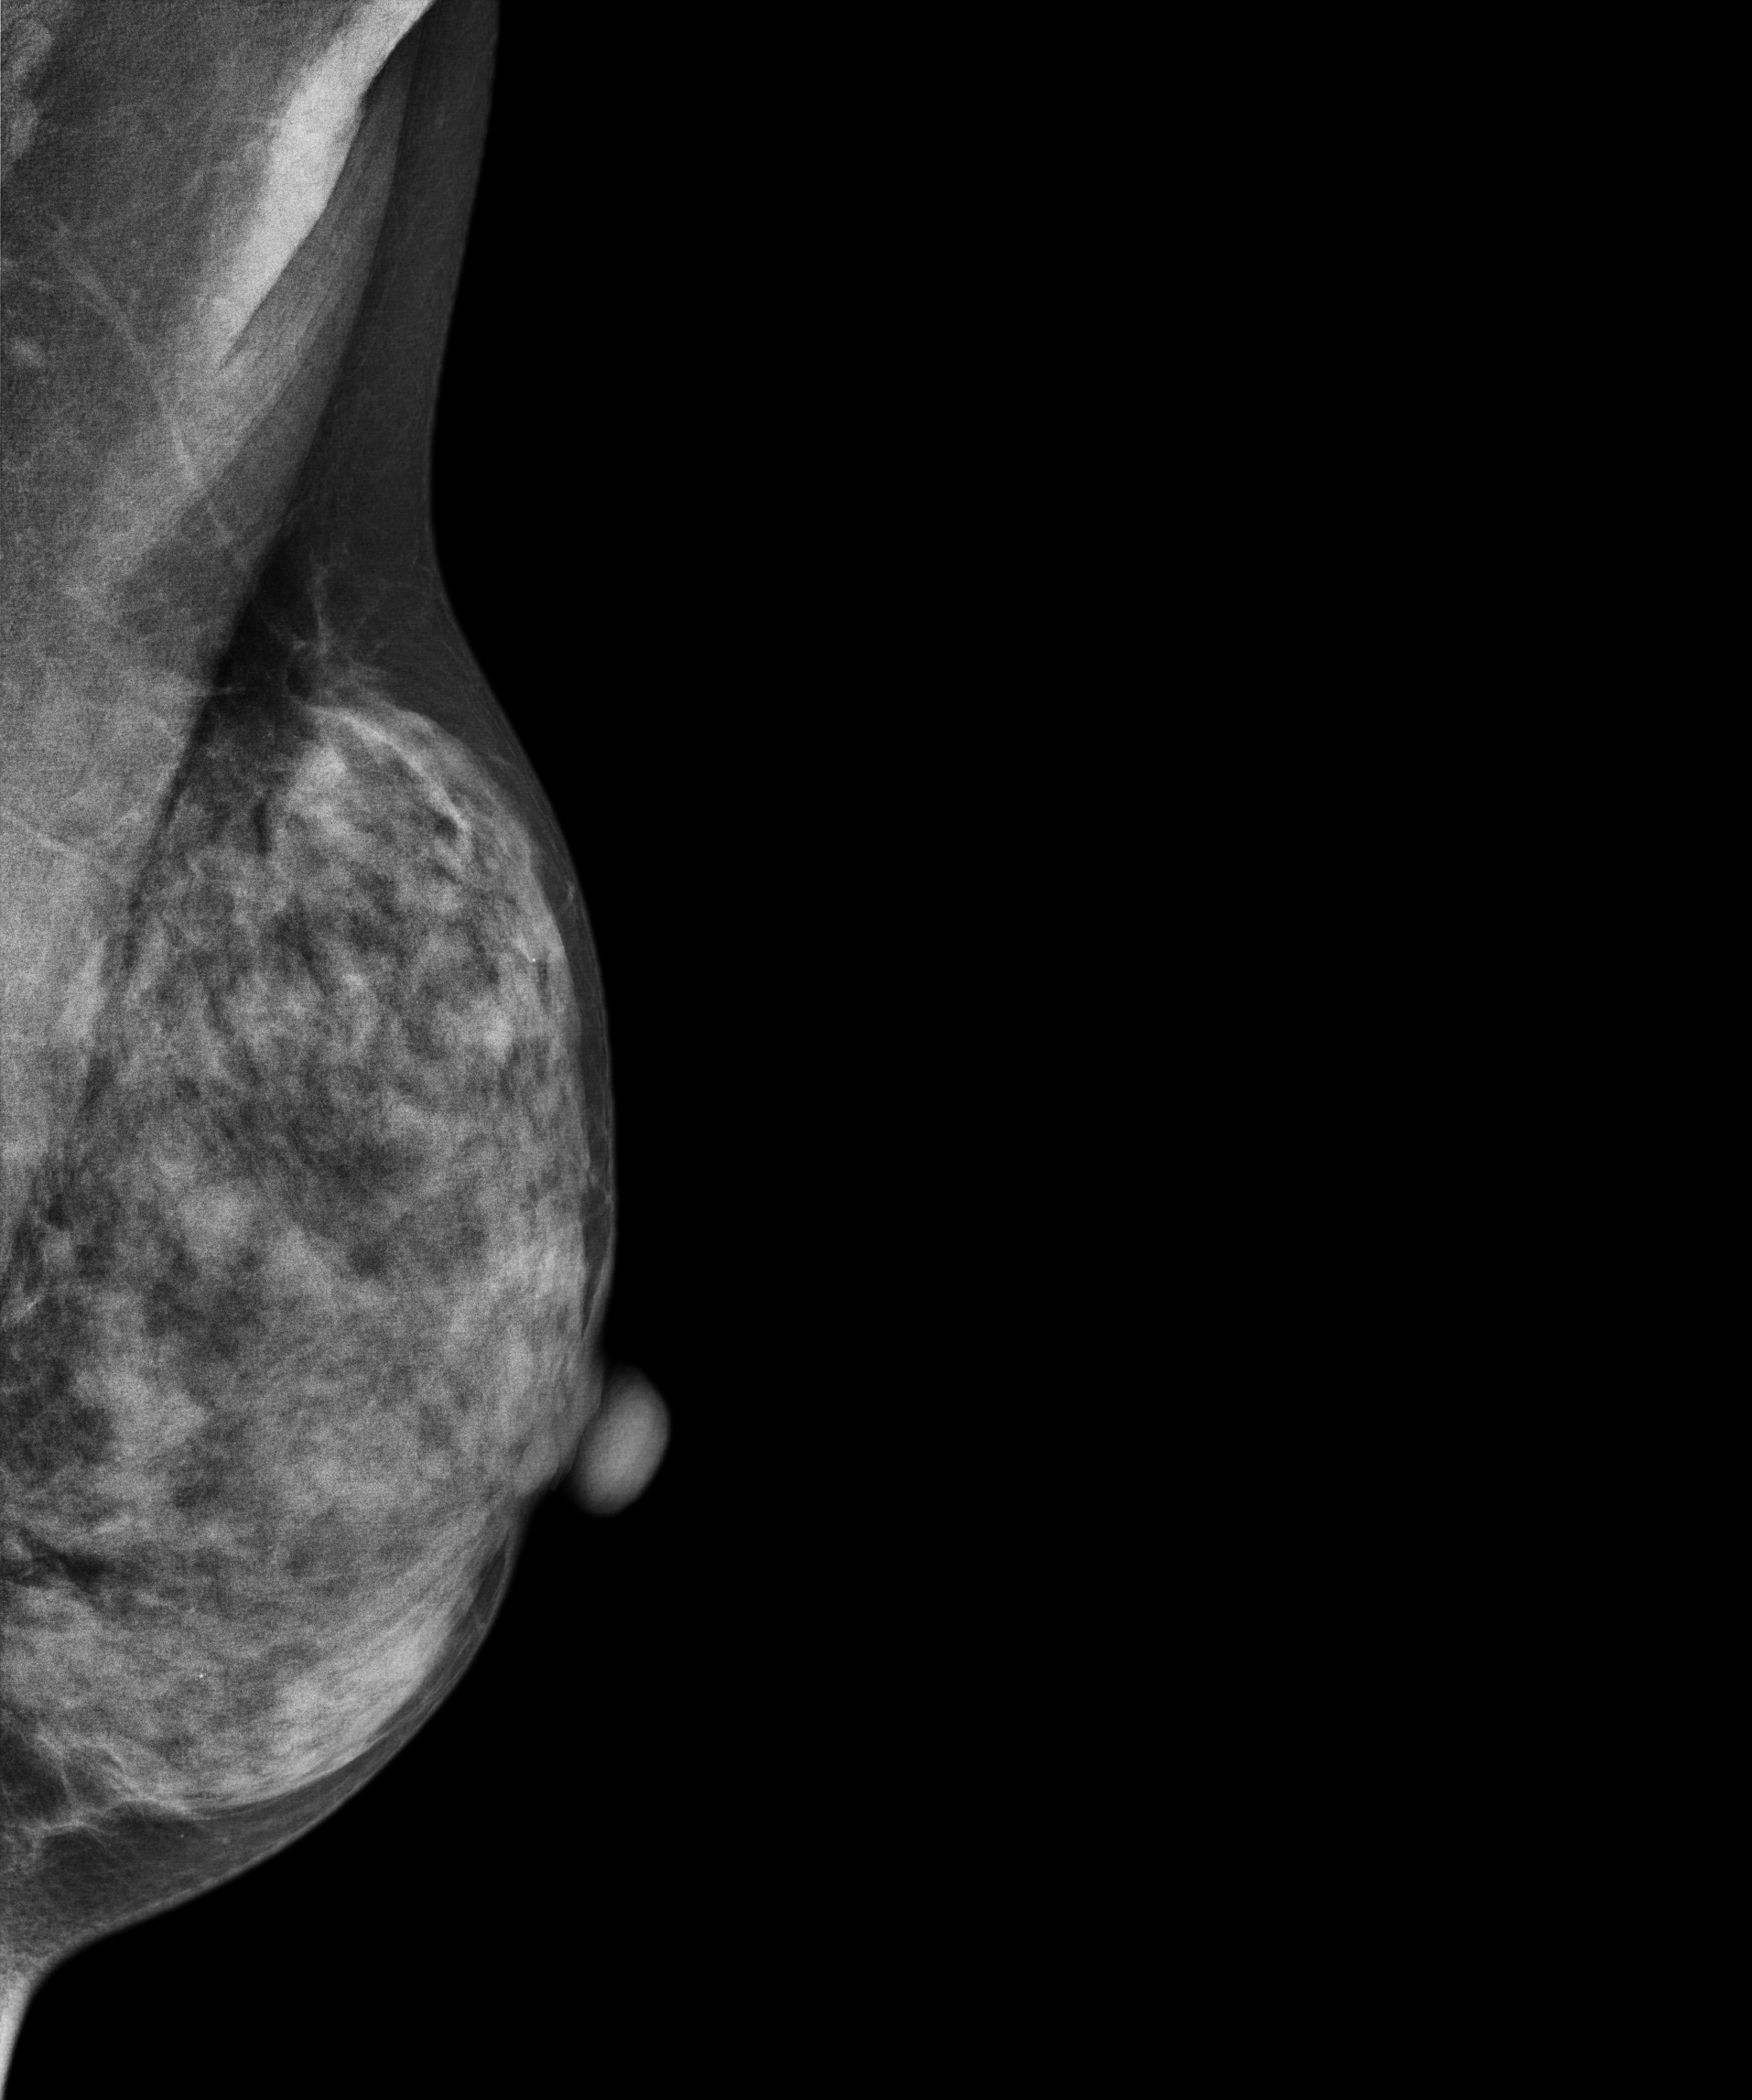
Digital mammography. Left breast, medio-lateral oblique projection. 38-year-old patient.
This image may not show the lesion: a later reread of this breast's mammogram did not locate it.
This breast has a mass and calcifications, biopsy-proven benign.